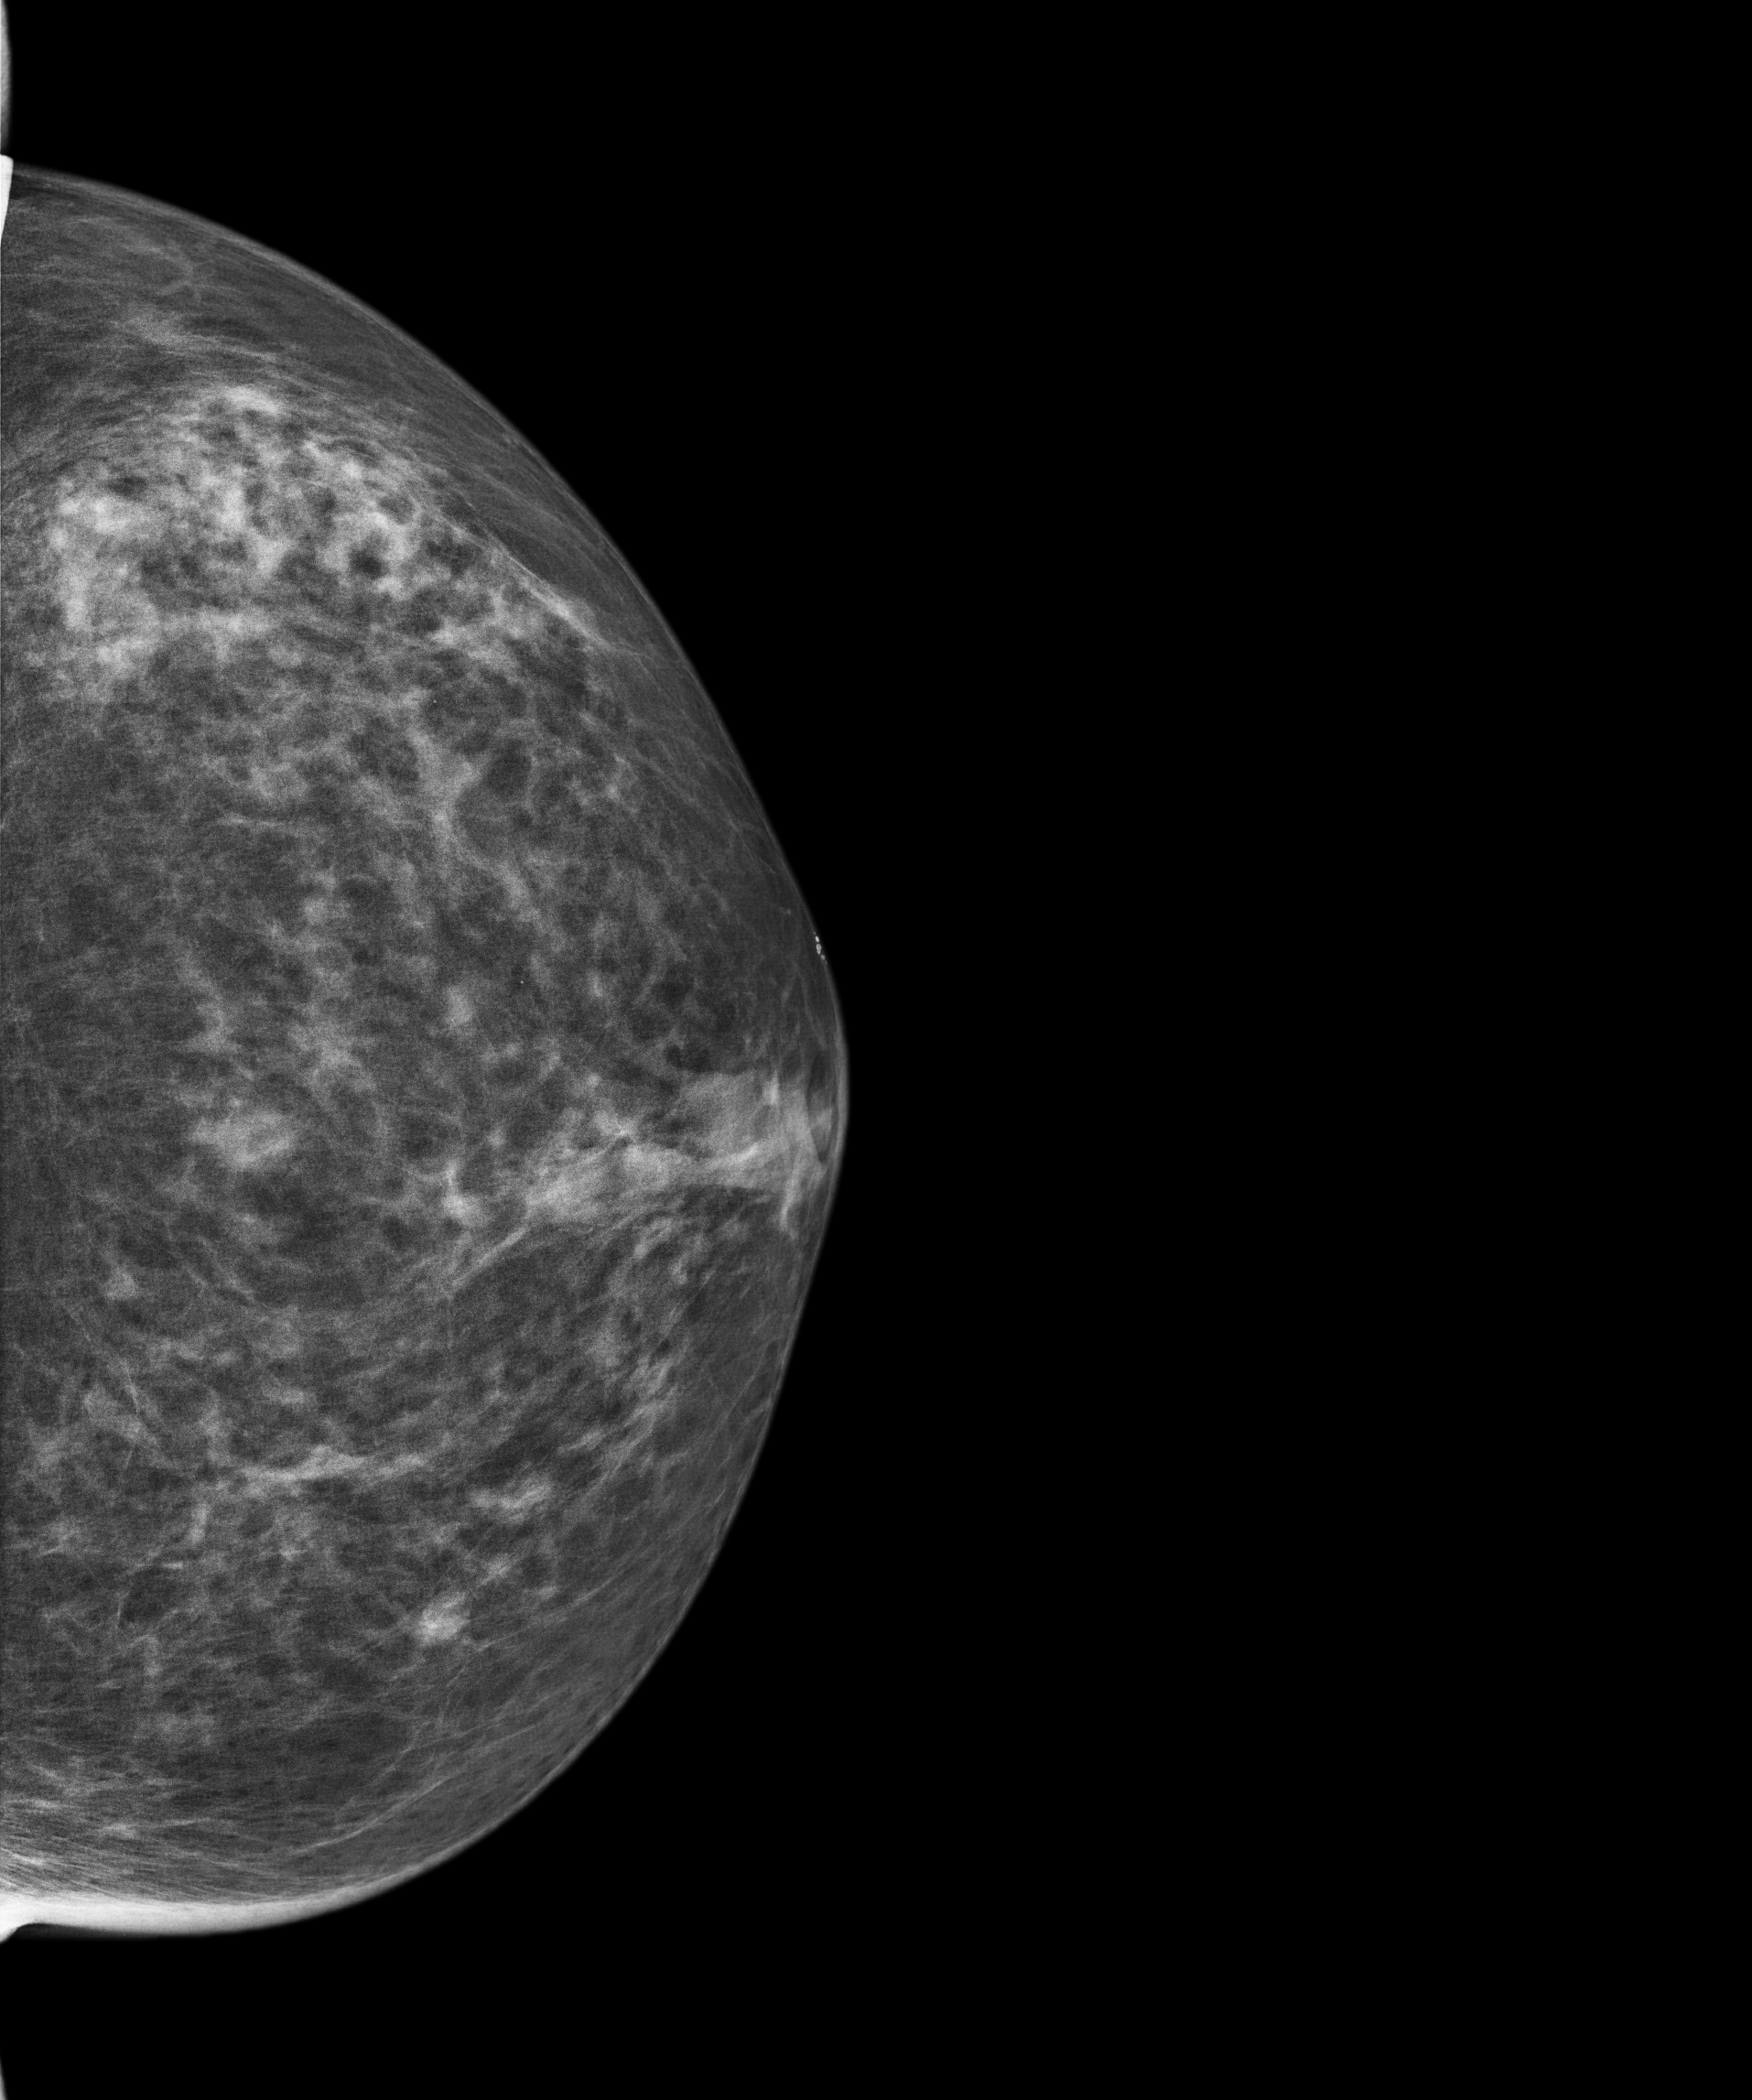
Mammogram — left cranio-caudal. Patient age 57.
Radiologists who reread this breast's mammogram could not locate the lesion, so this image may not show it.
This breast has a mass, biopsy-confirmed malignant.